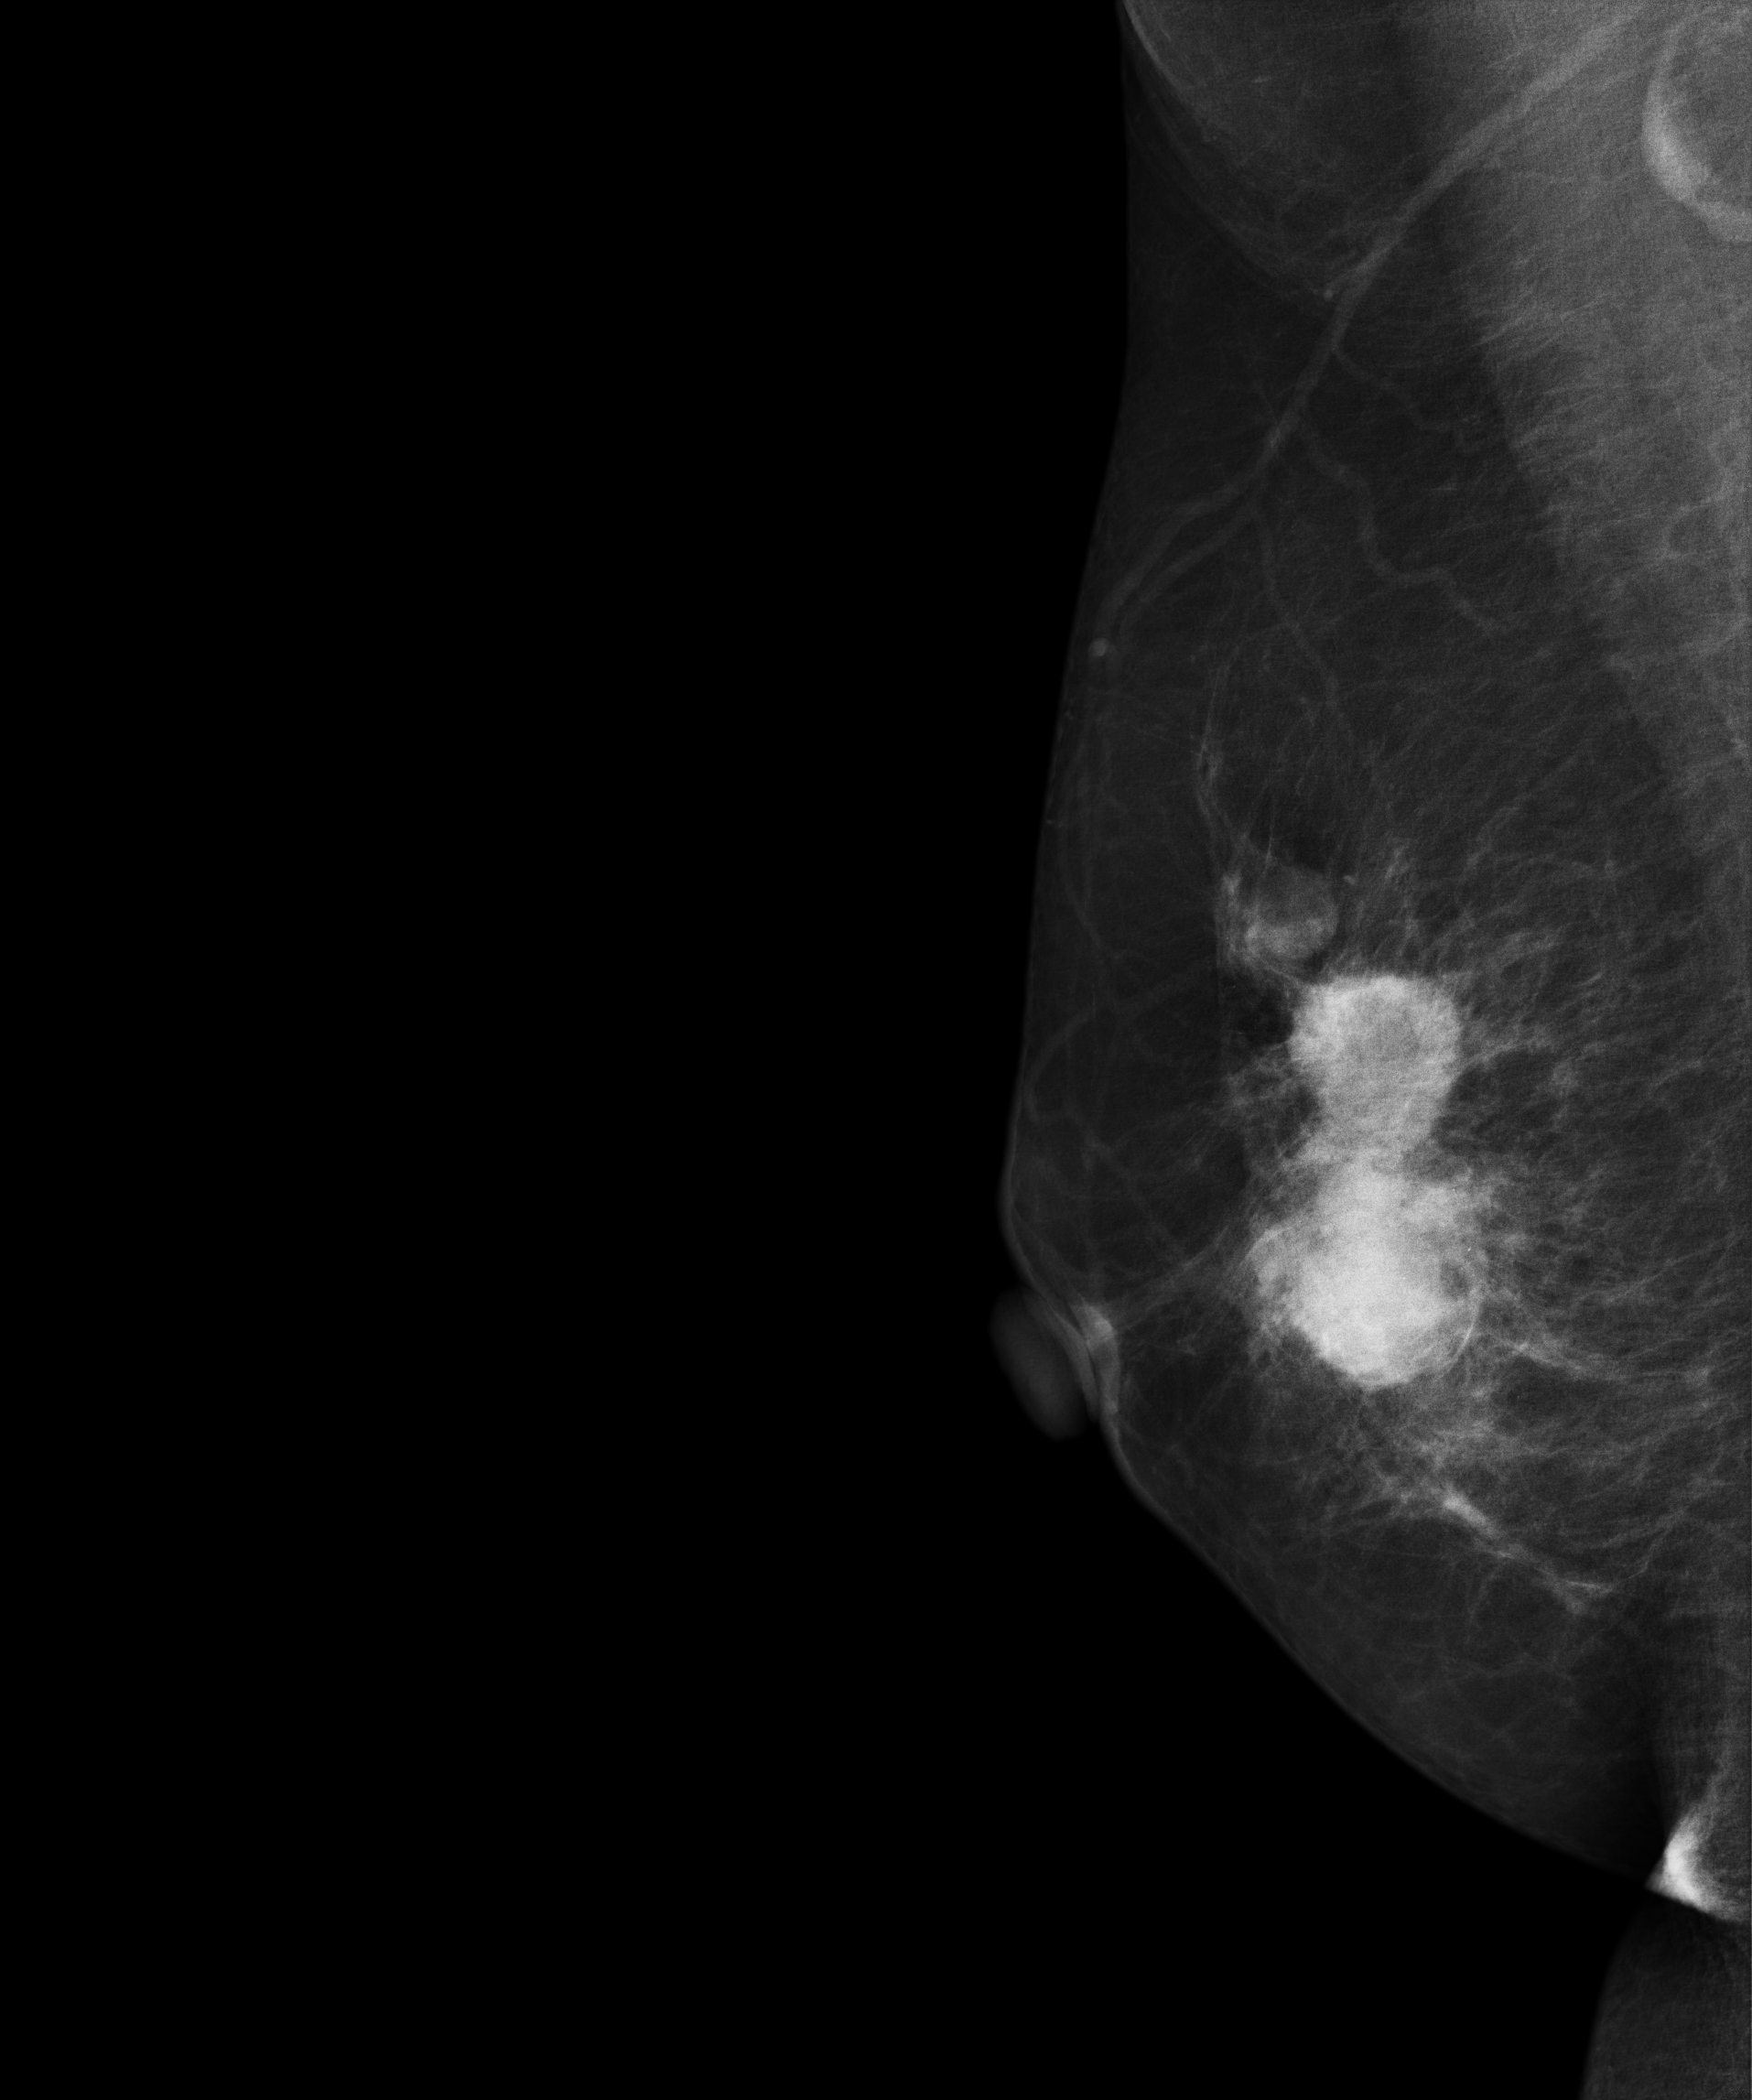
Medio-lateral oblique mammogram of the right breast. 59 y/o patient.
This breast has a mass, biopsy-confirmed malignant.